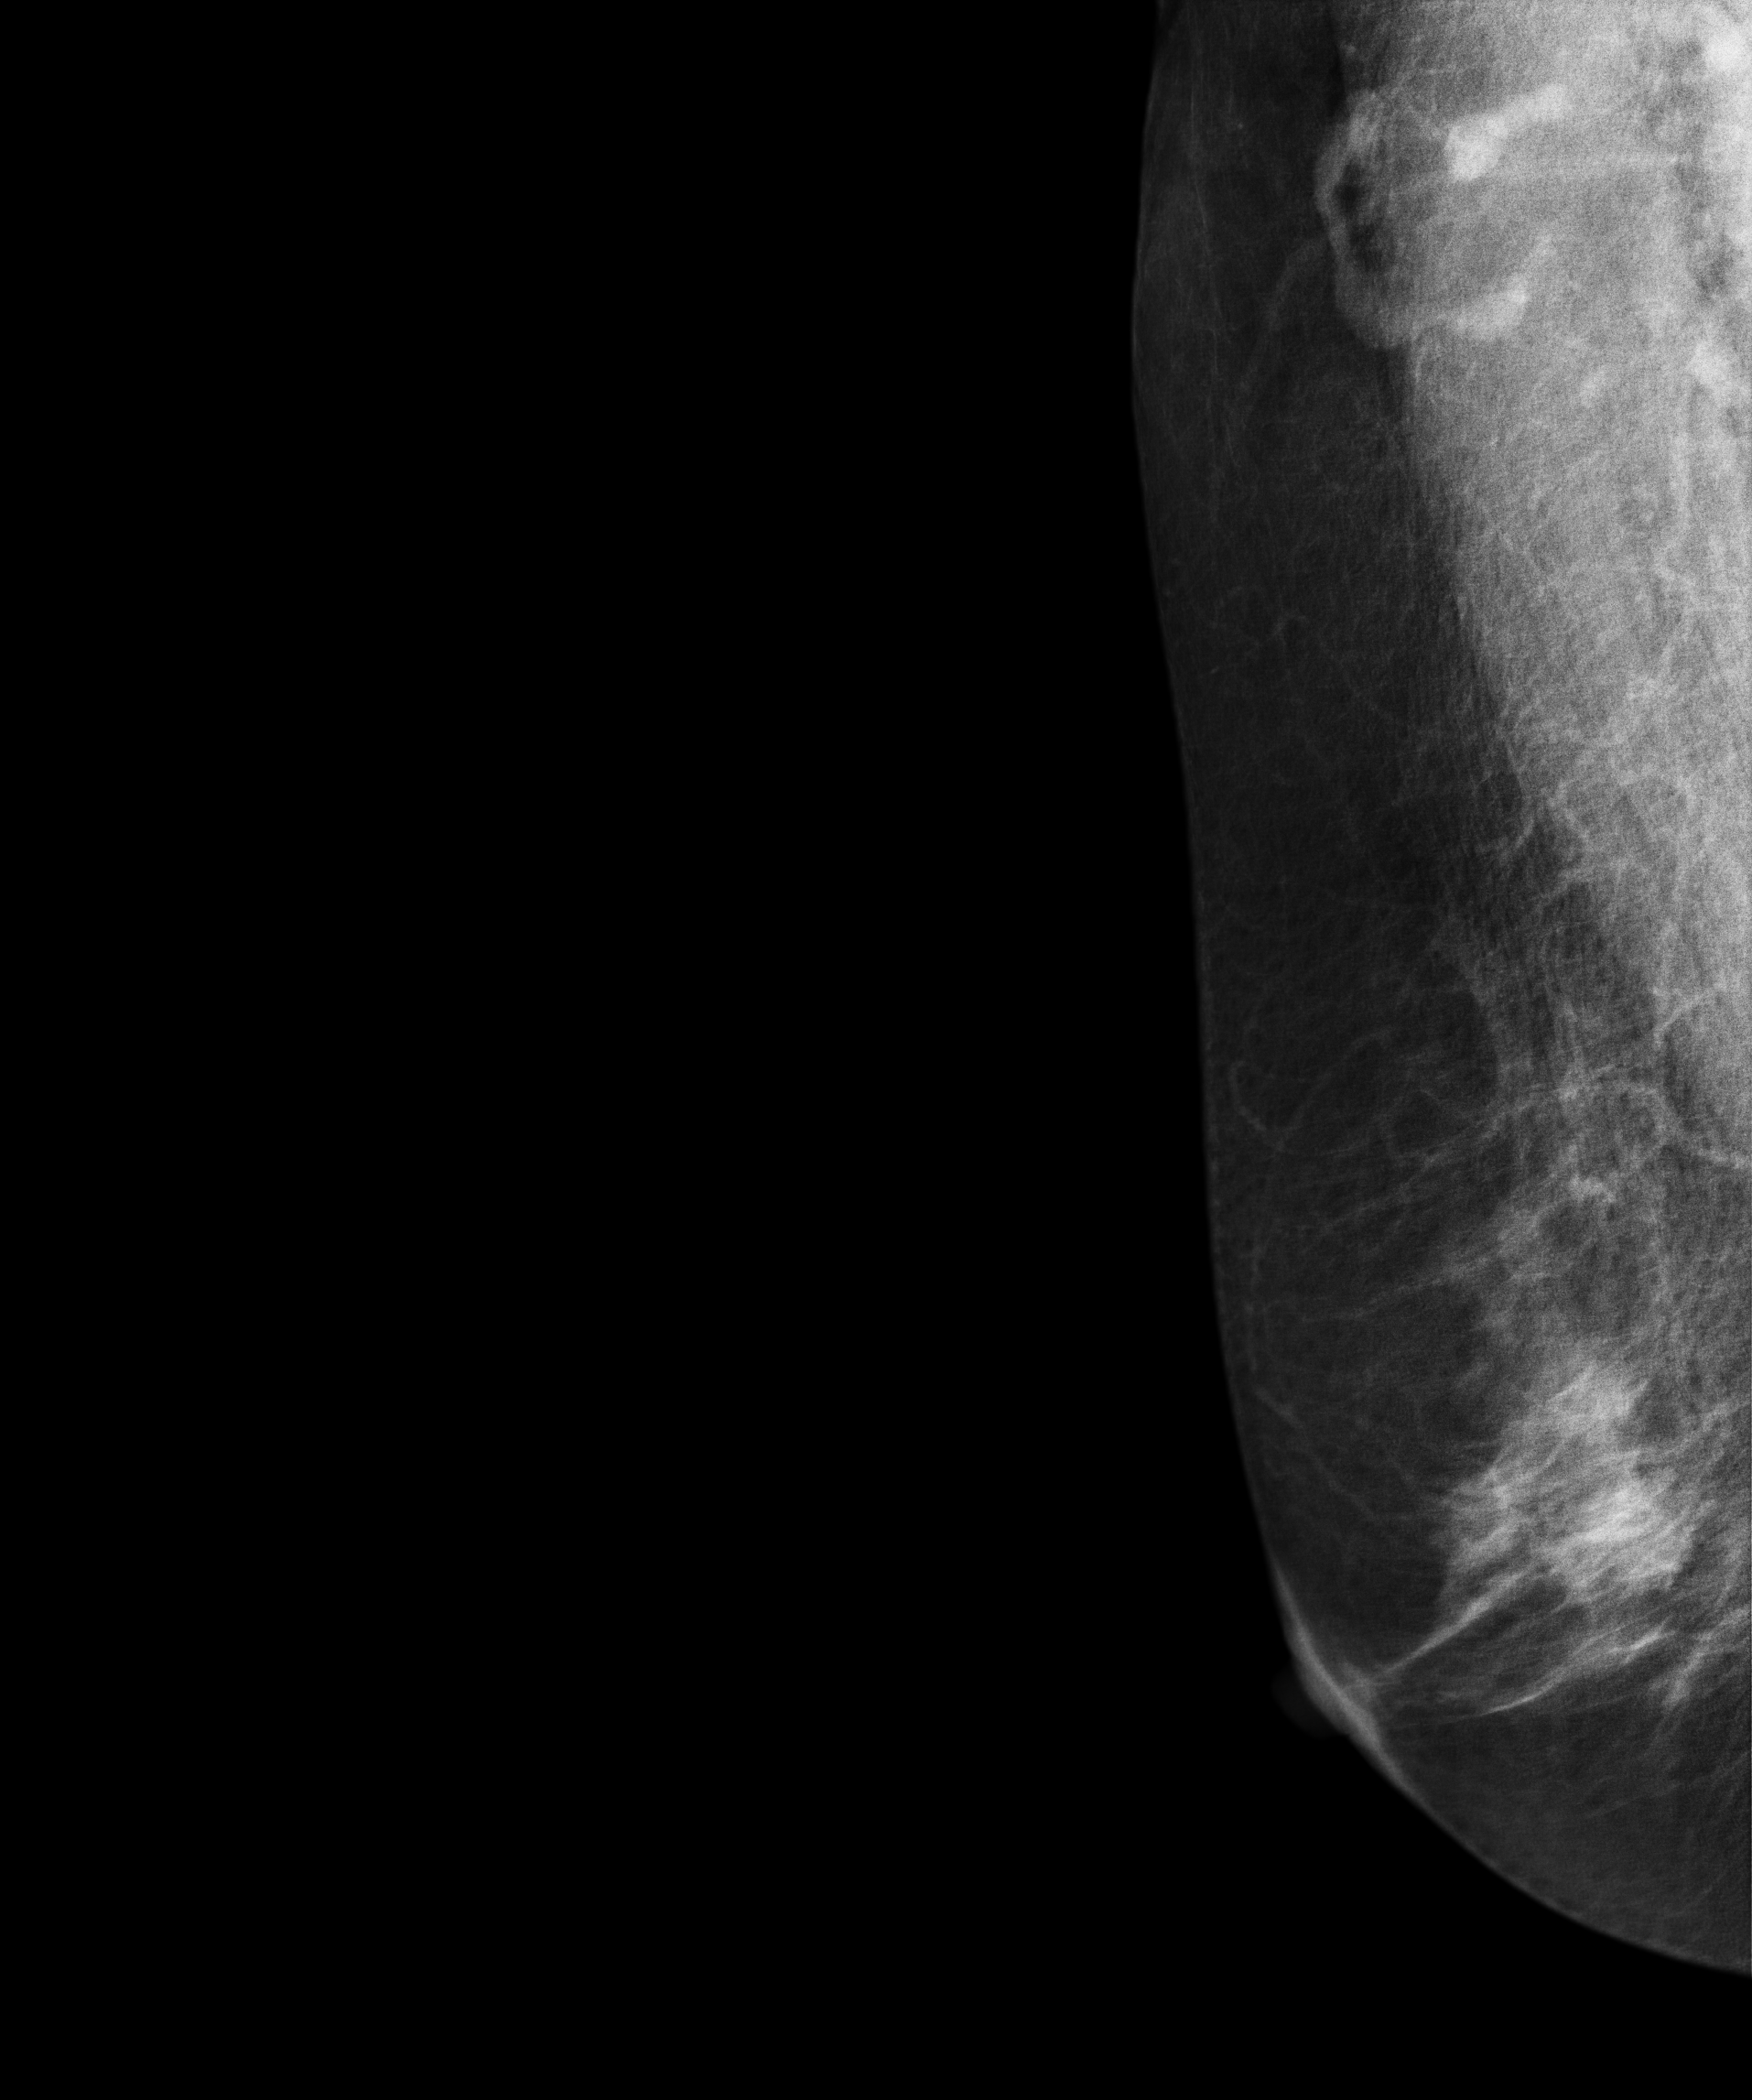
Medio-lateral oblique mammogram of the right breast. Patient age 61.
Contralateral breast — no documented abnormality on this side.